Mammogram — right CC. 34-year-old patient.
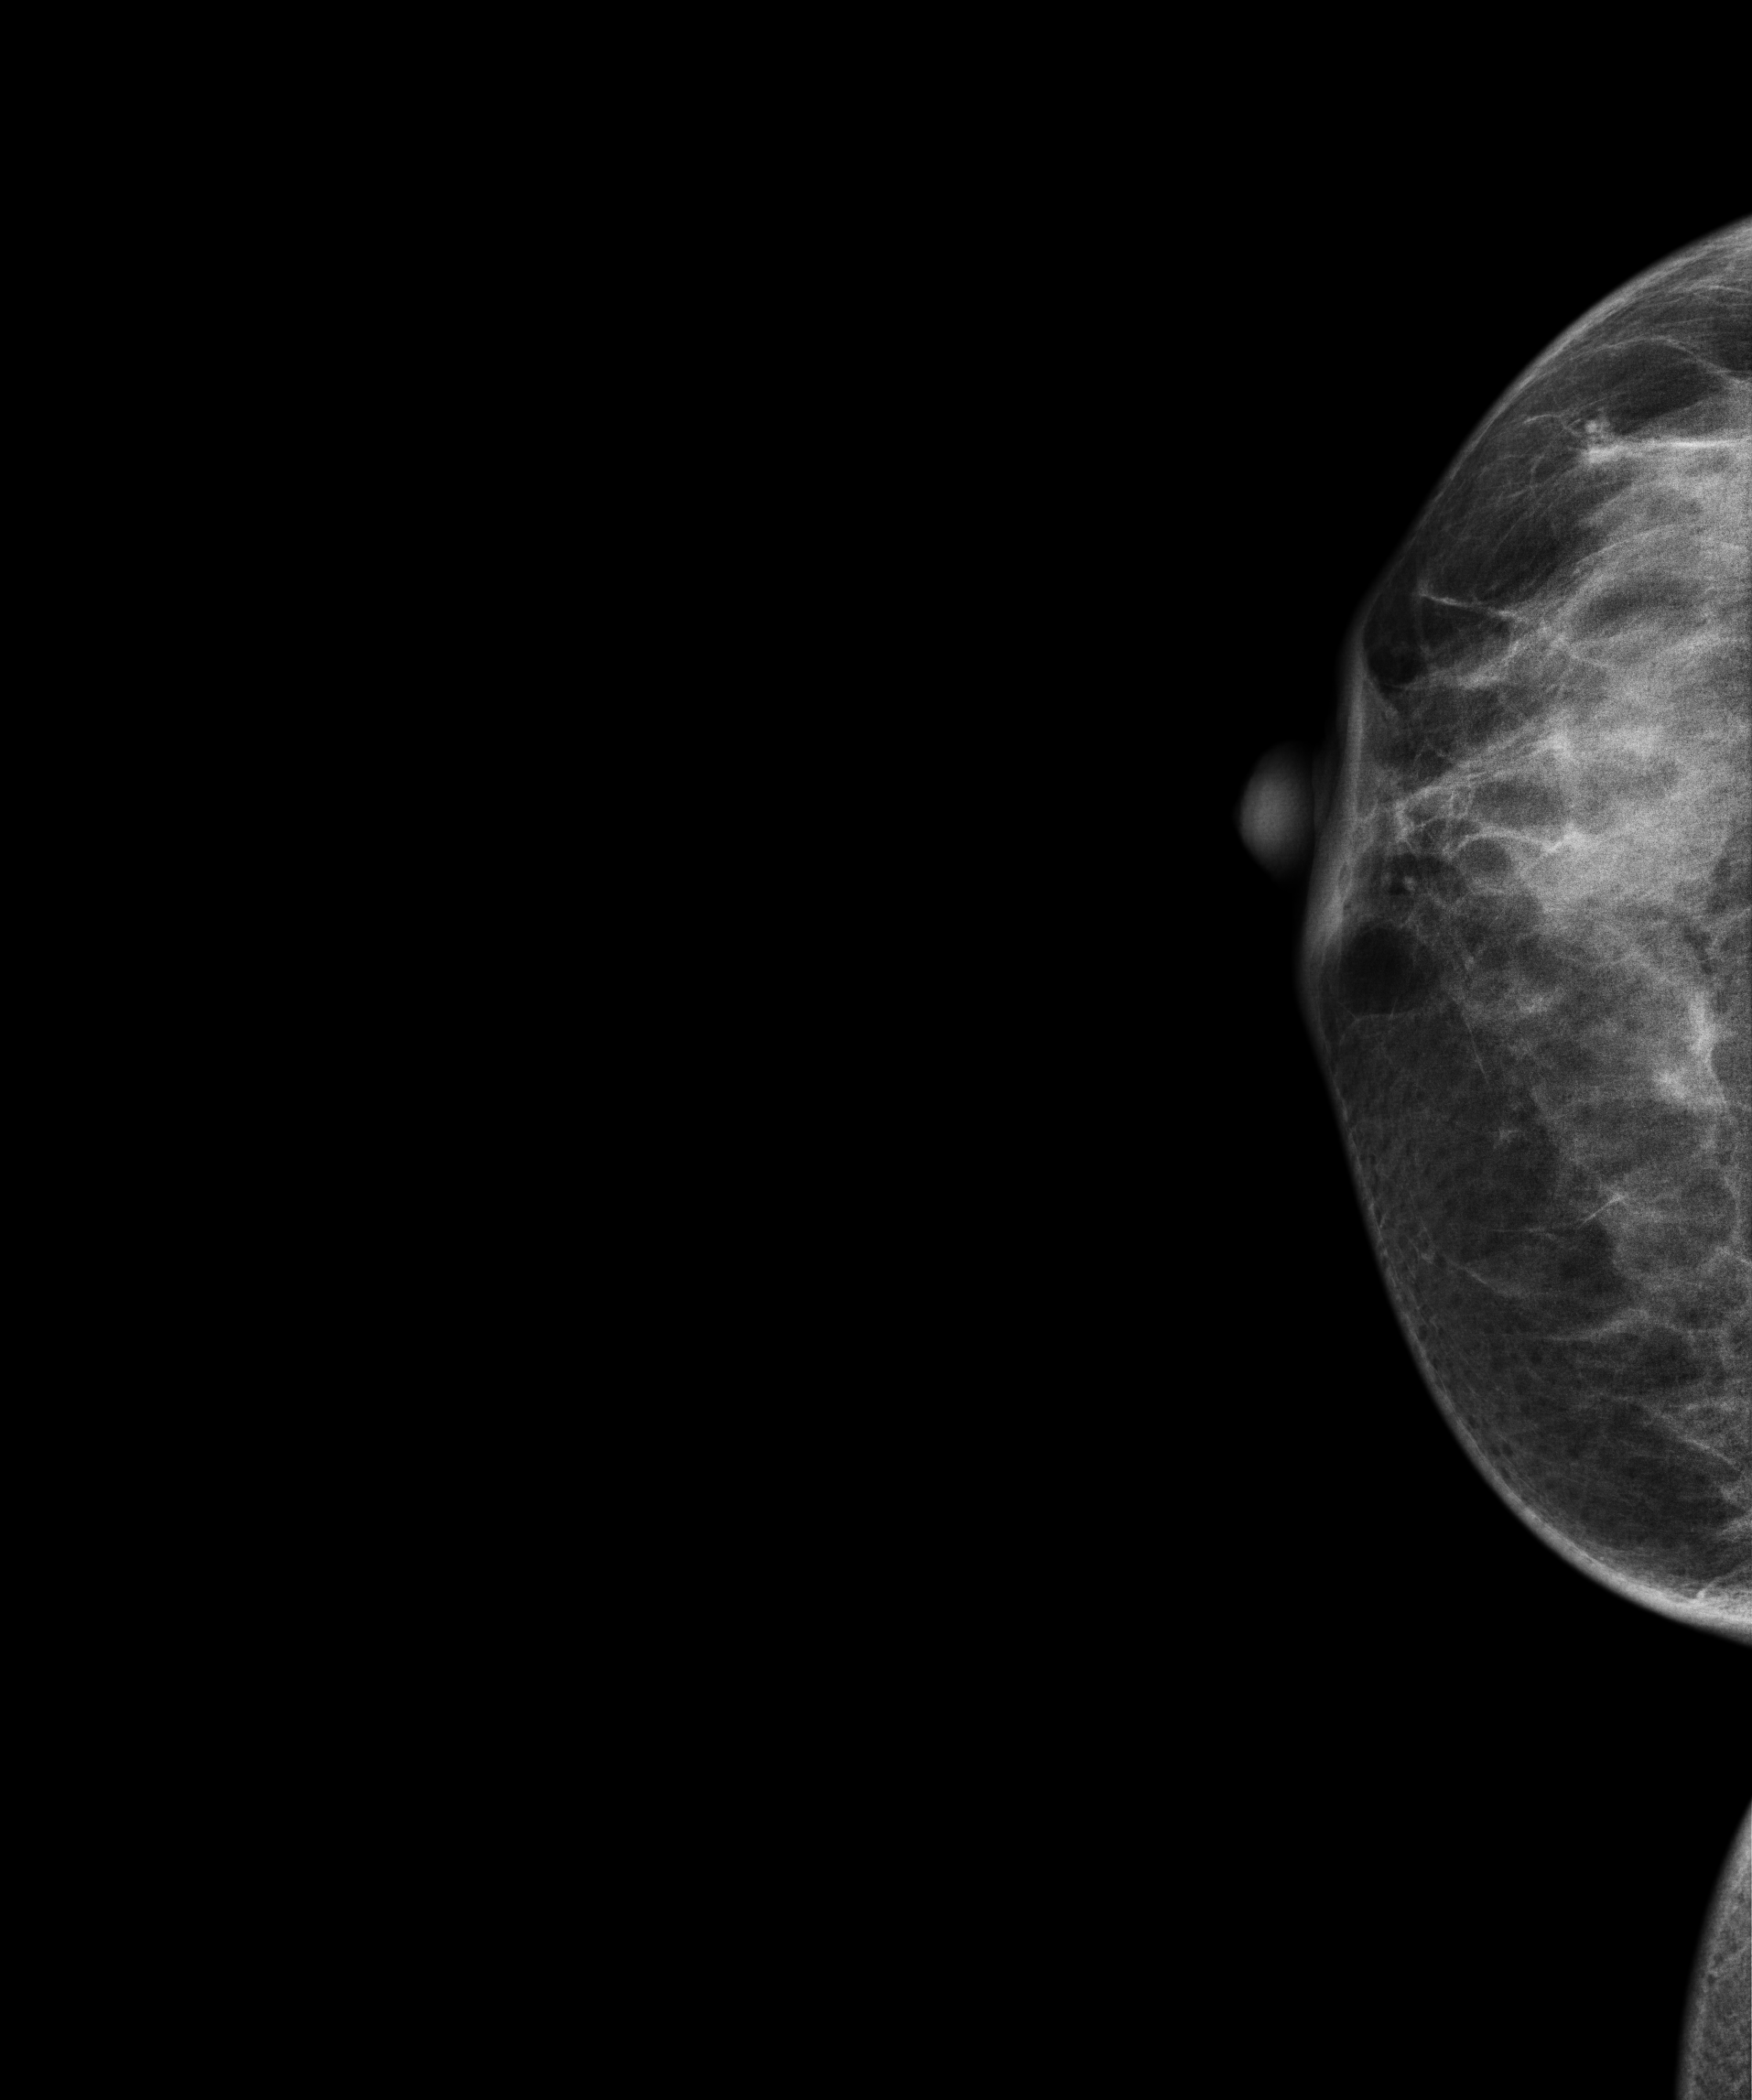
This breast has a mass, histologically confirmed benign.